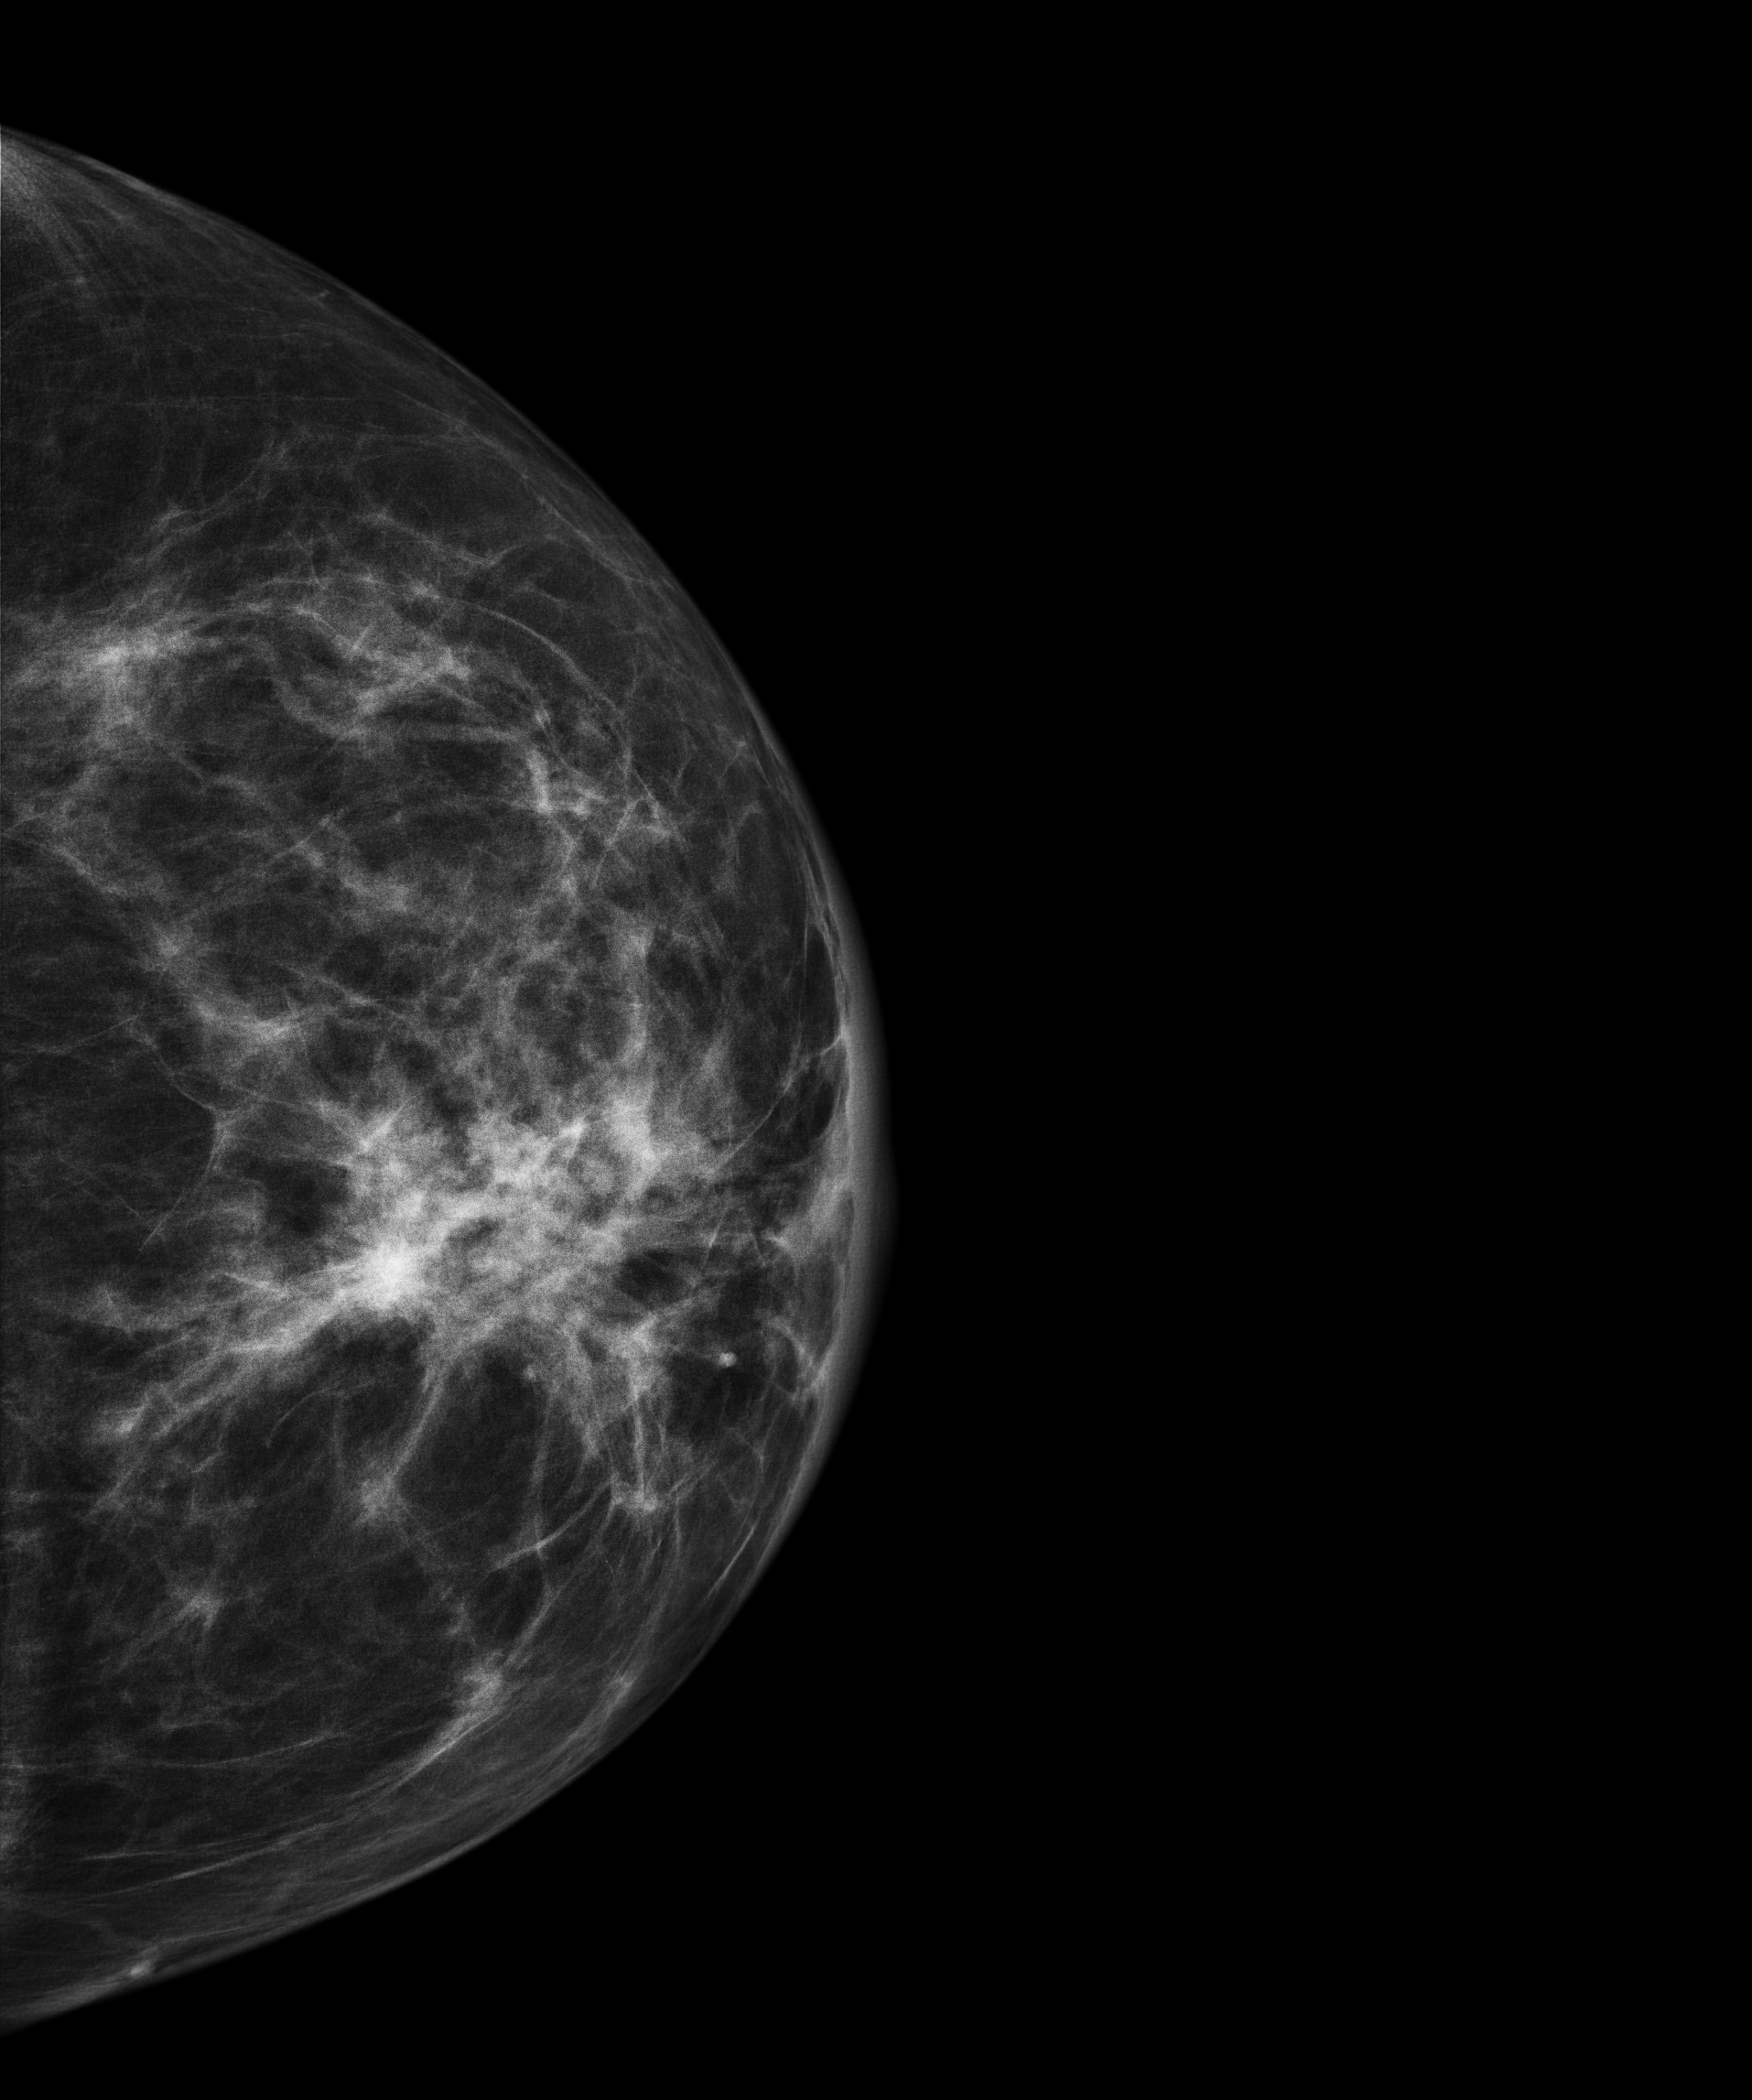
Mammogram — left cranio-caudal. Patient age 62.
This breast has a mass, pathology-confirmed malignant.